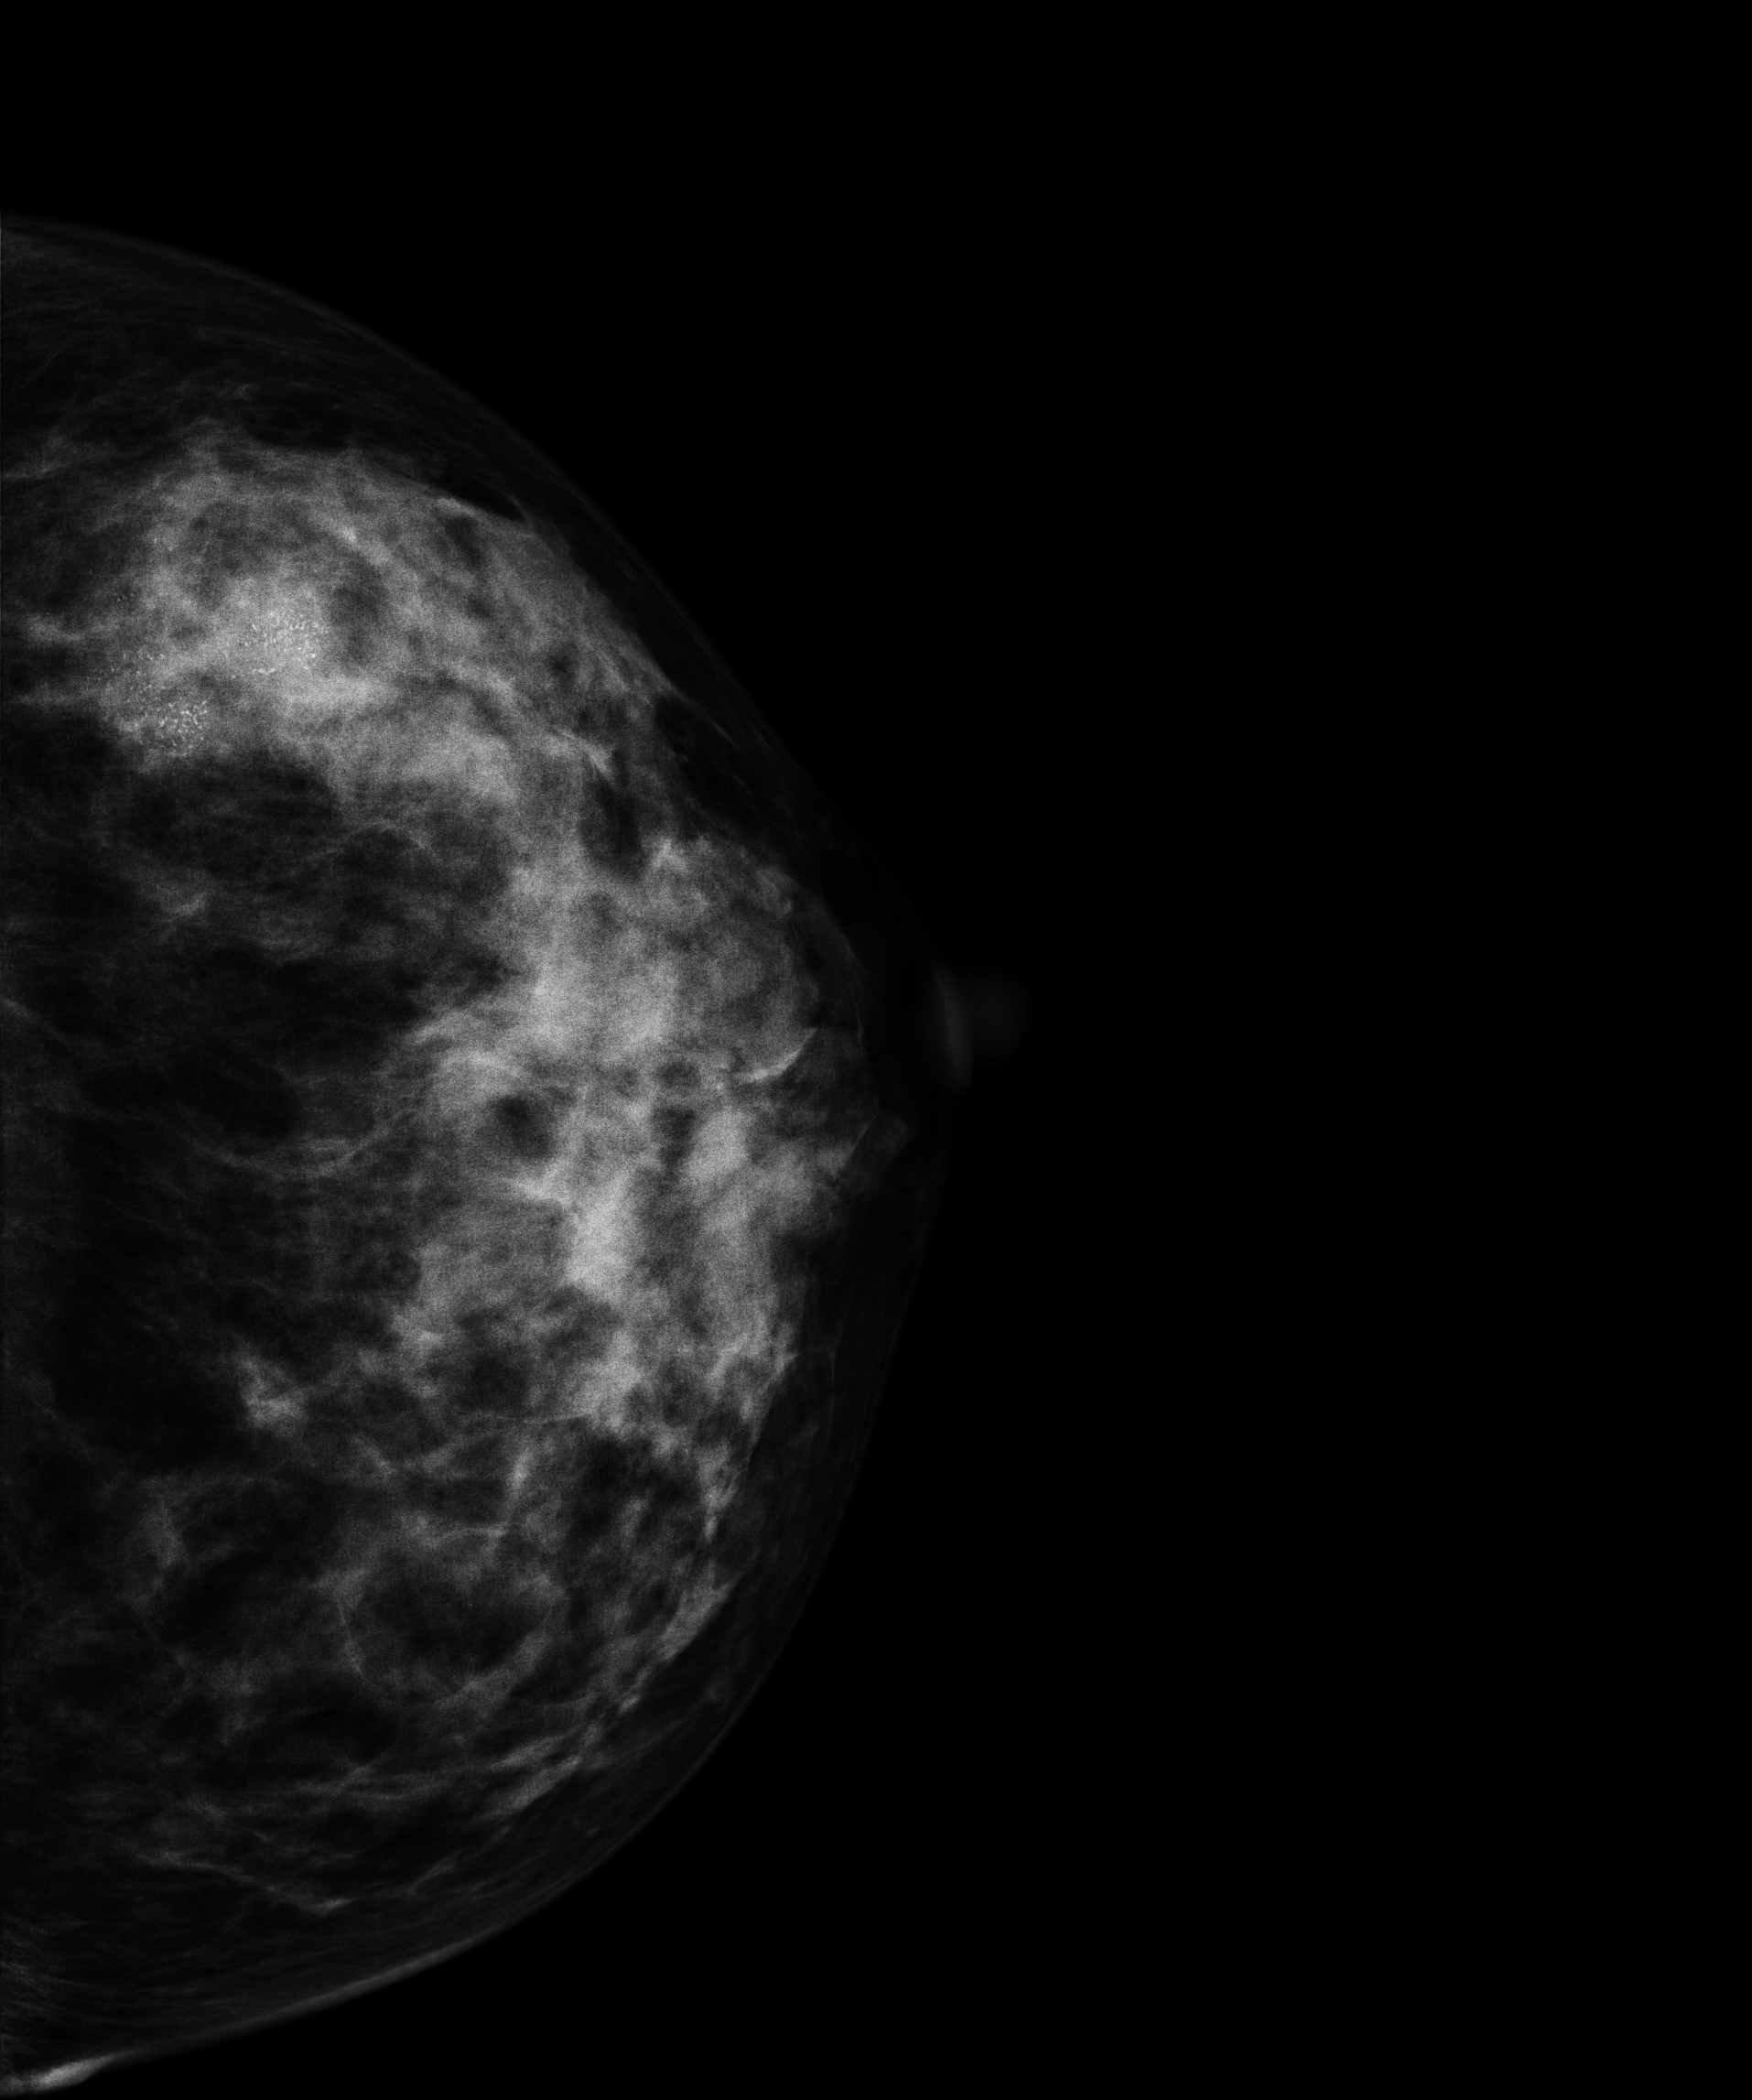
Mammogram, left breast, cranio-caudal view. 33-year-old patient.
This breast has calcifications, biopsy-proven malignant.